Mammogram, left breast, cranio-caudal view. Patient age 42.
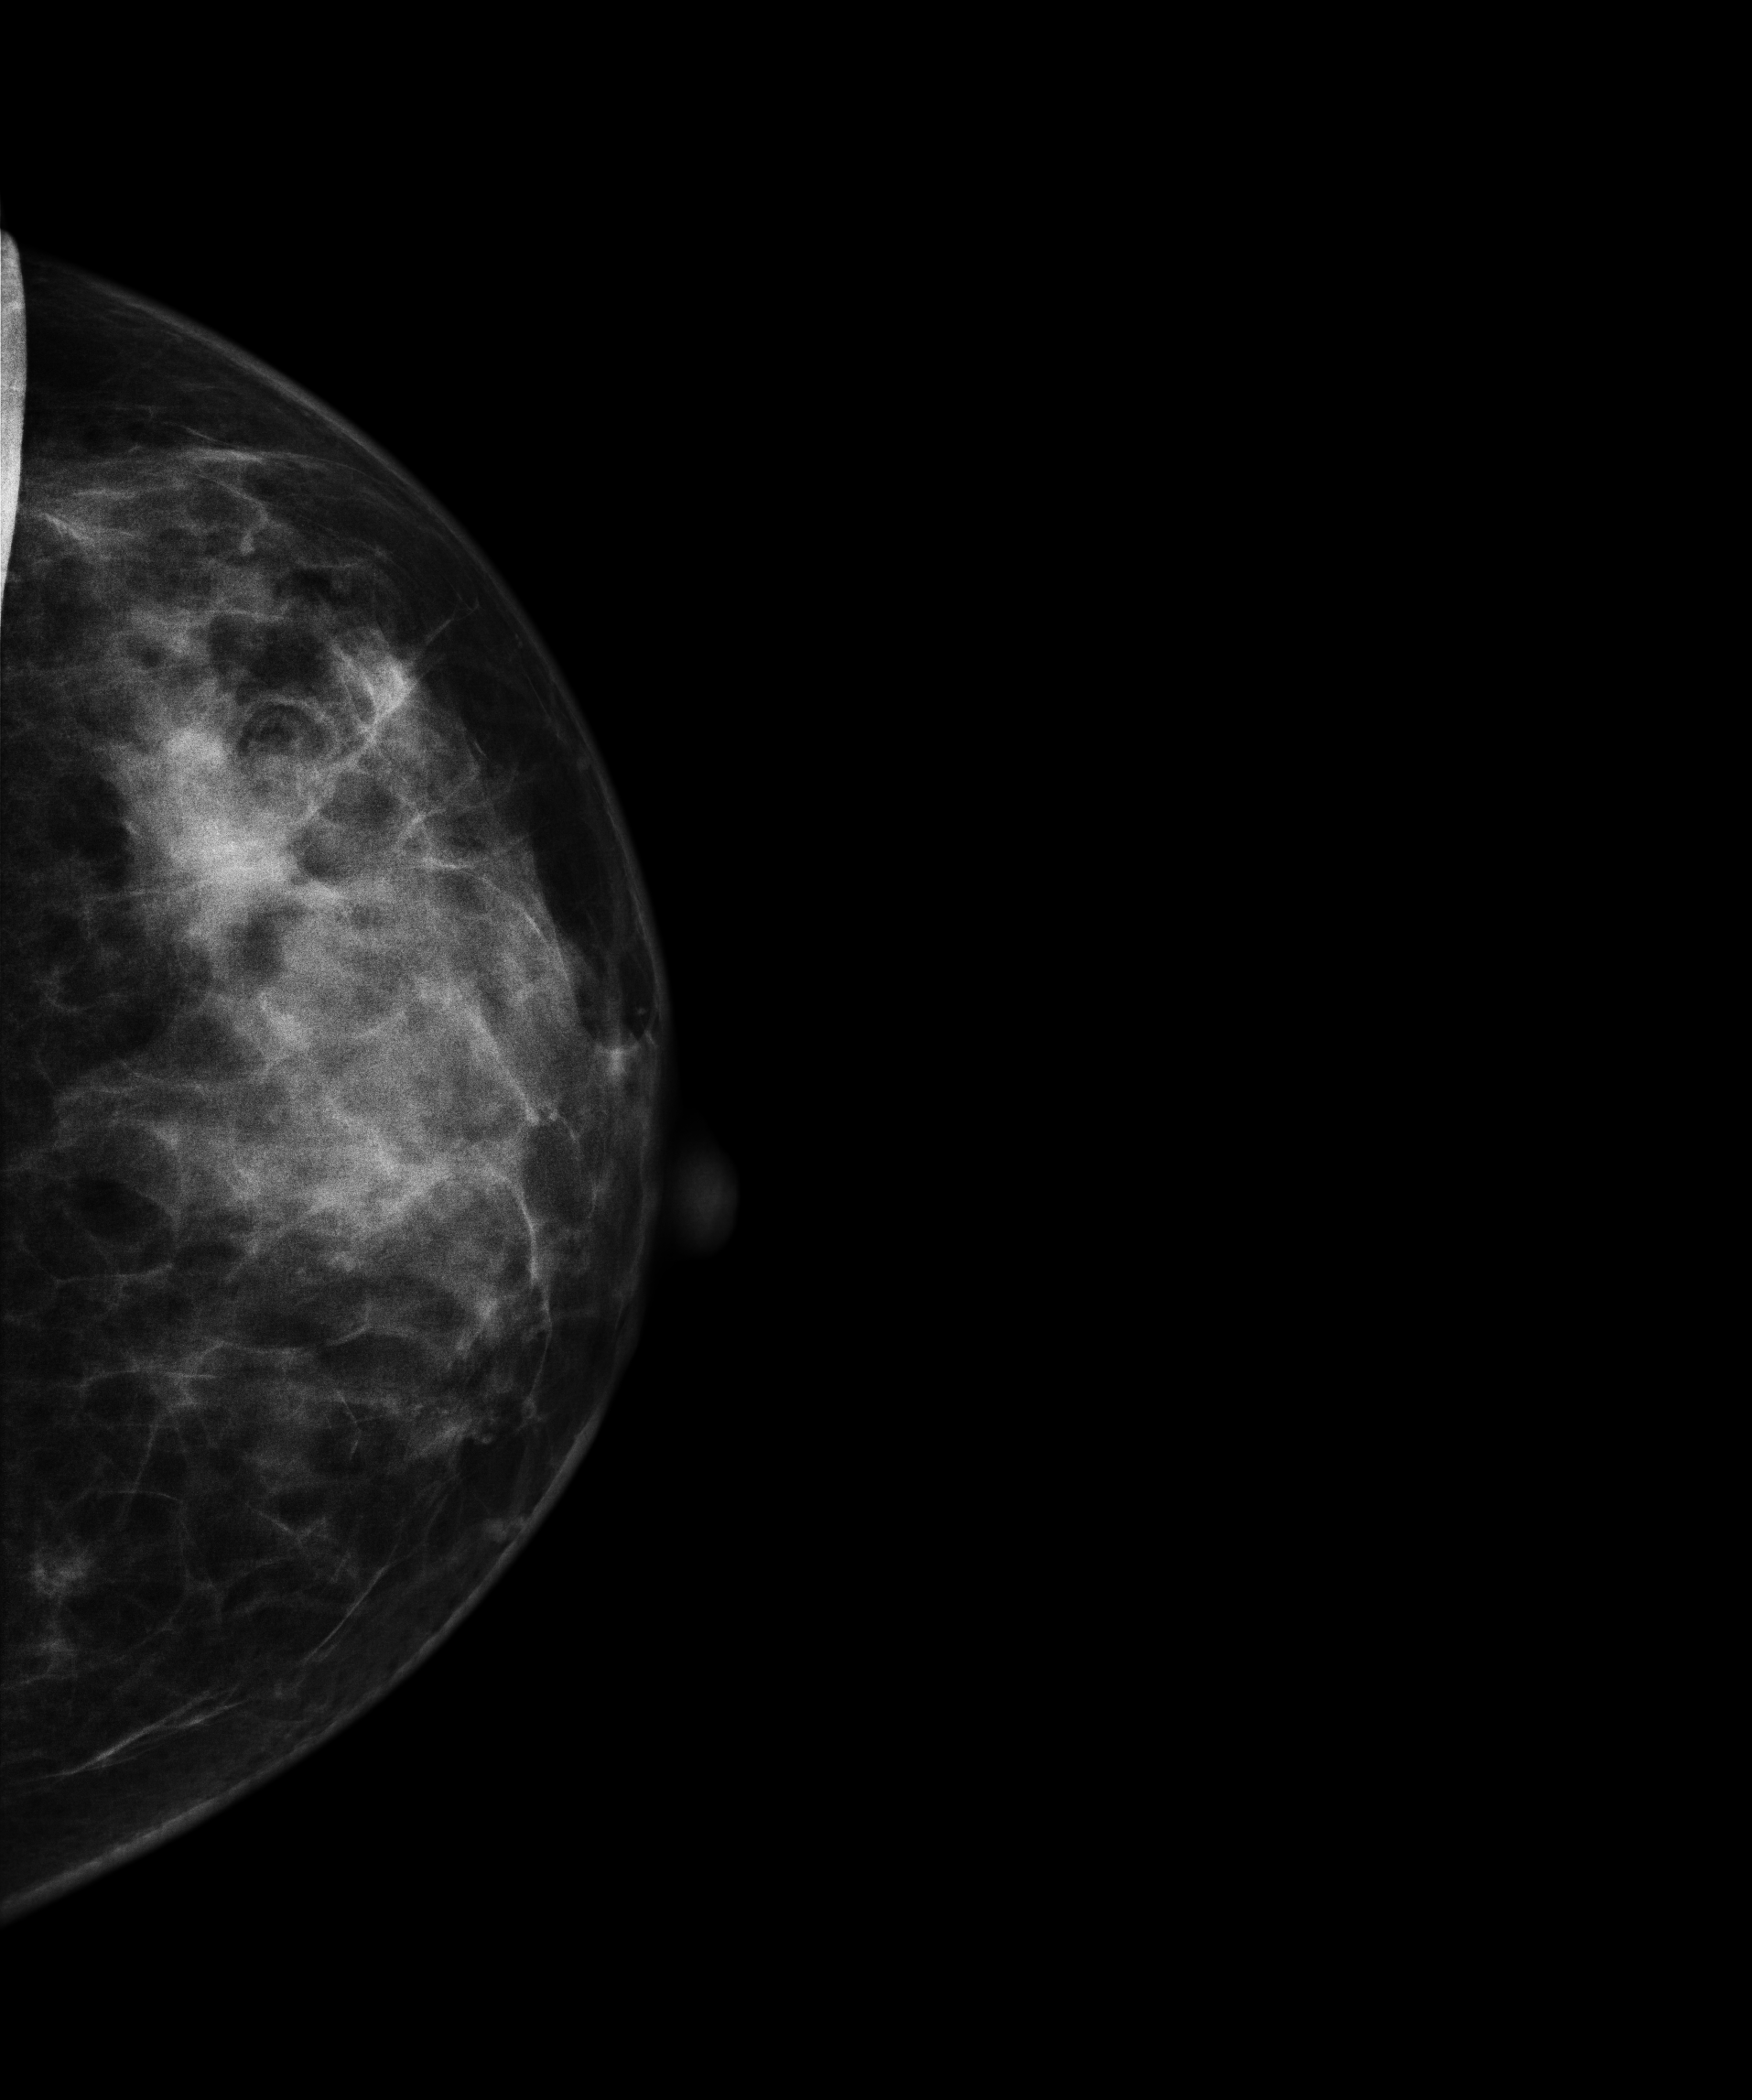
This breast has a mass, histologically confirmed malignant. Molecular subtype: luminal B.